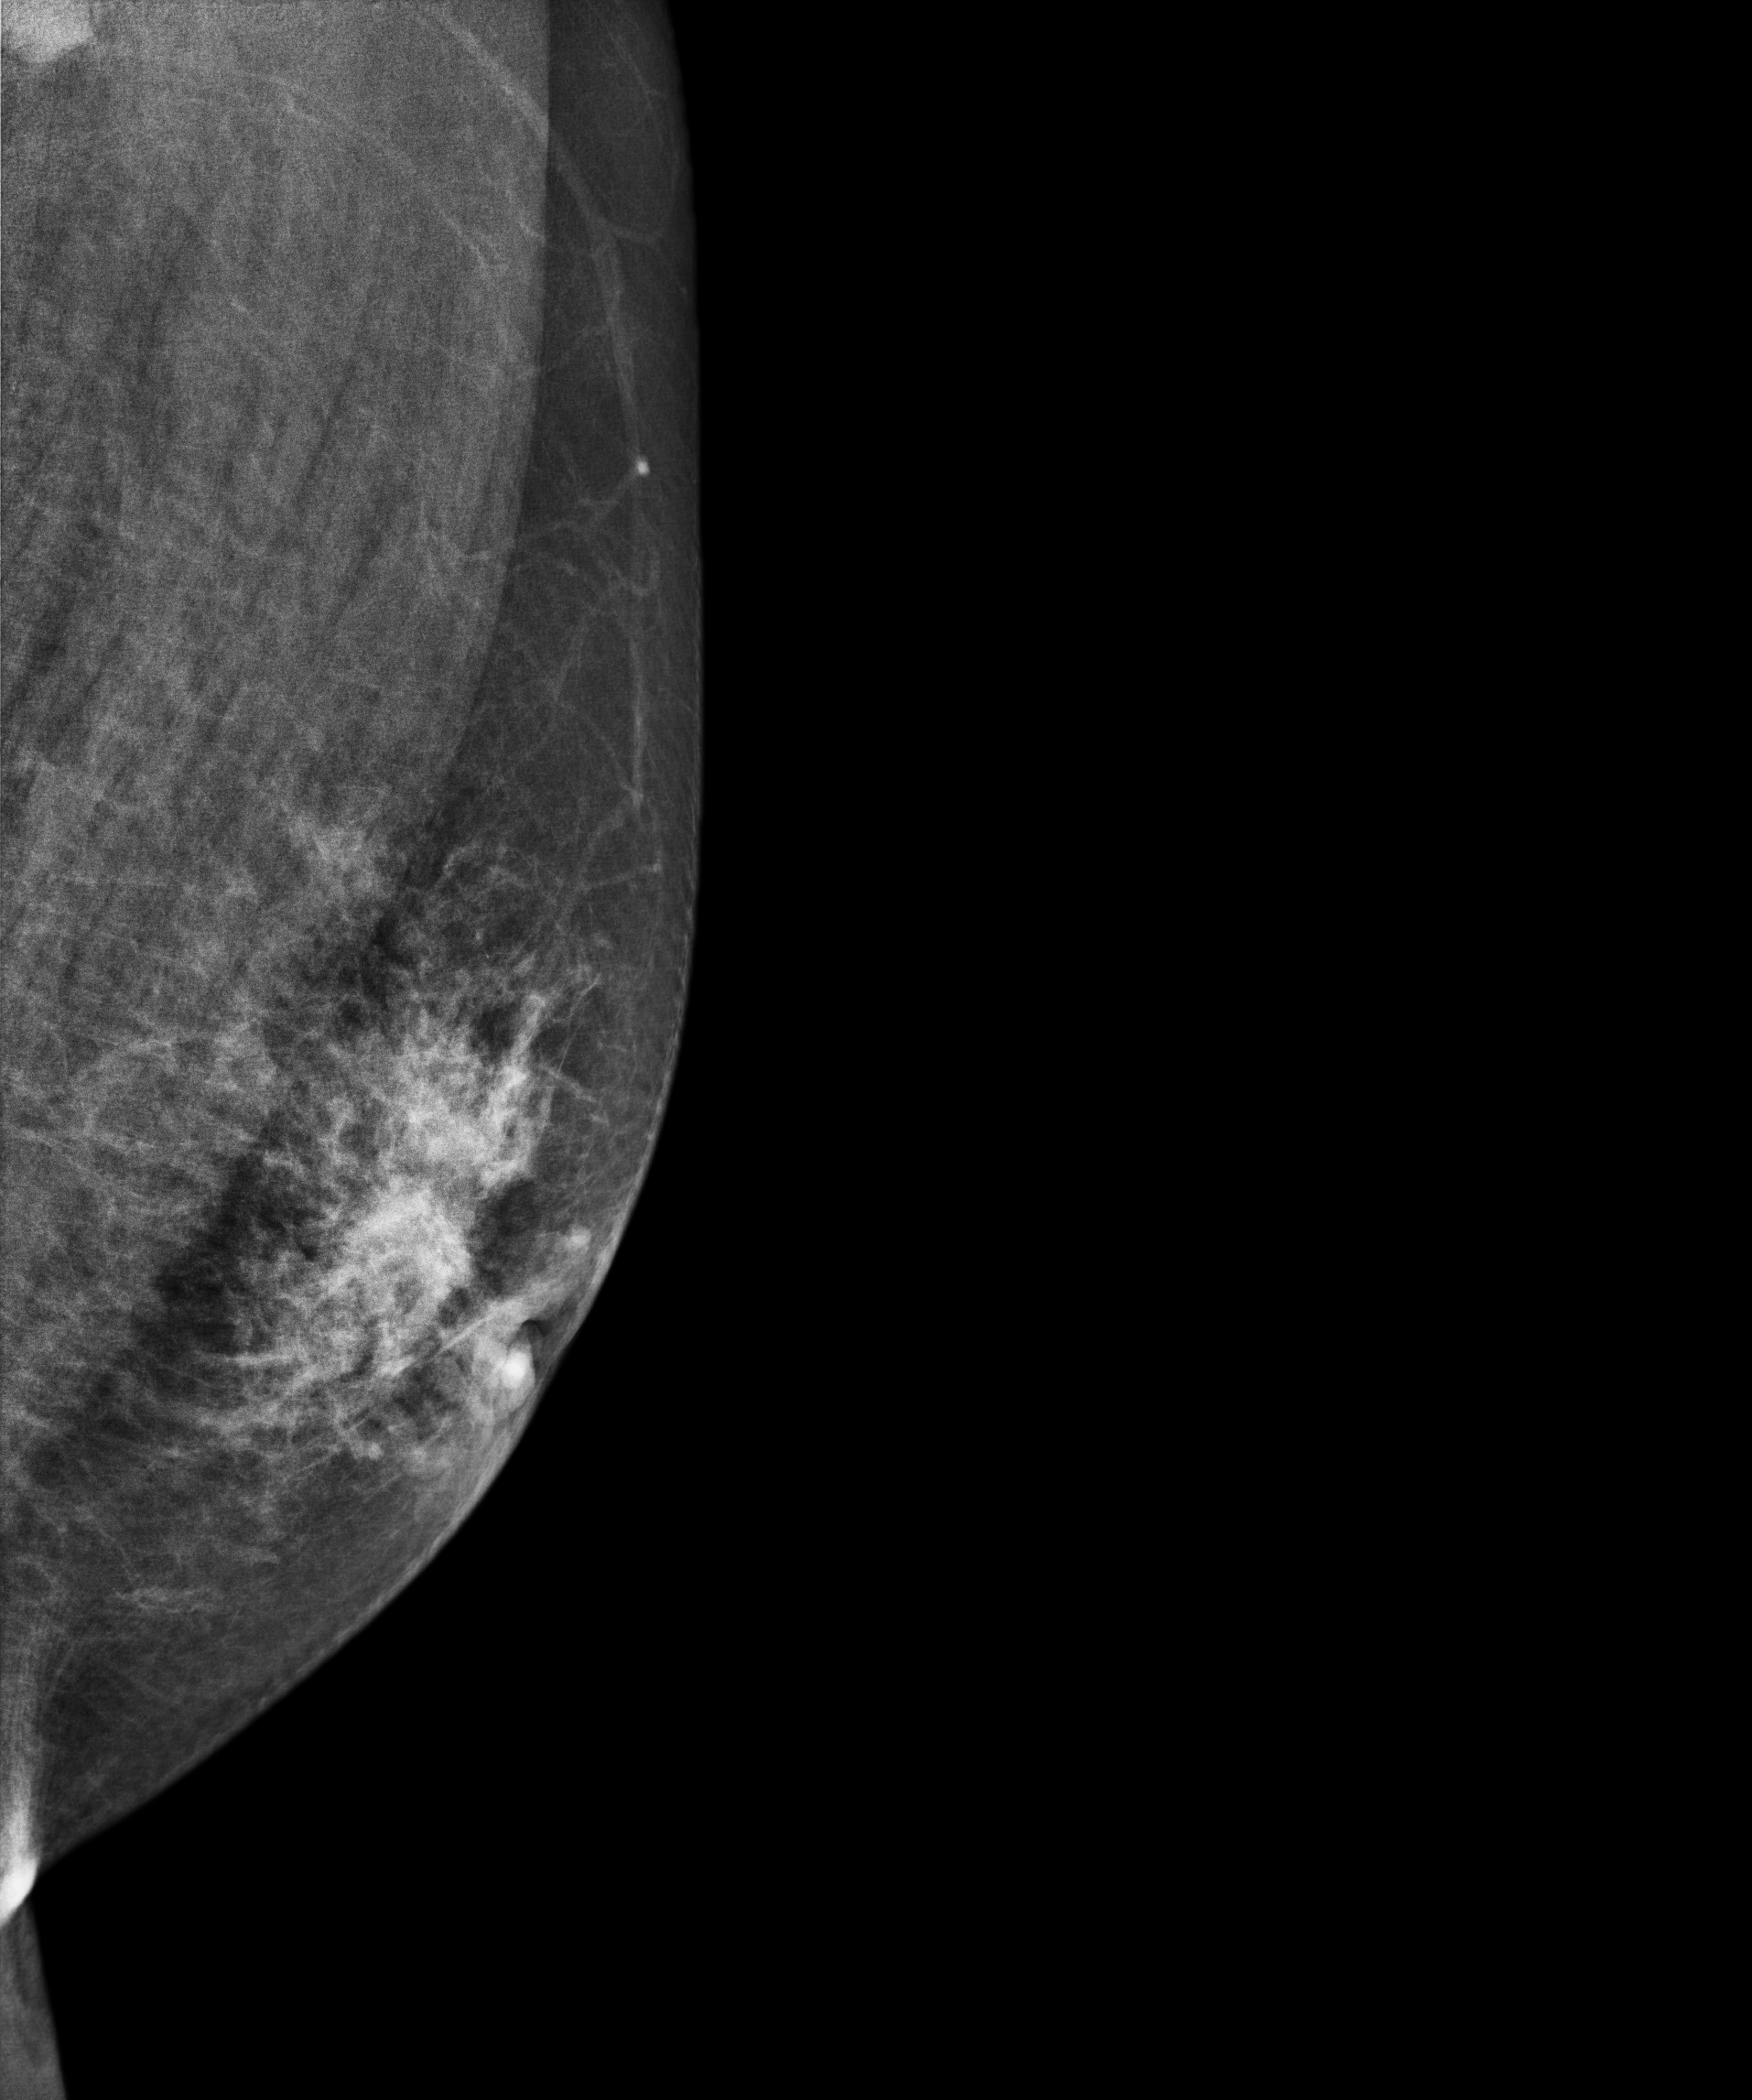
Digital mammography. Left breast, medio-lateral oblique projection. Patient age 61.
This breast has a mass, biopsy-confirmed malignant. Molecular subtype: luminal B.